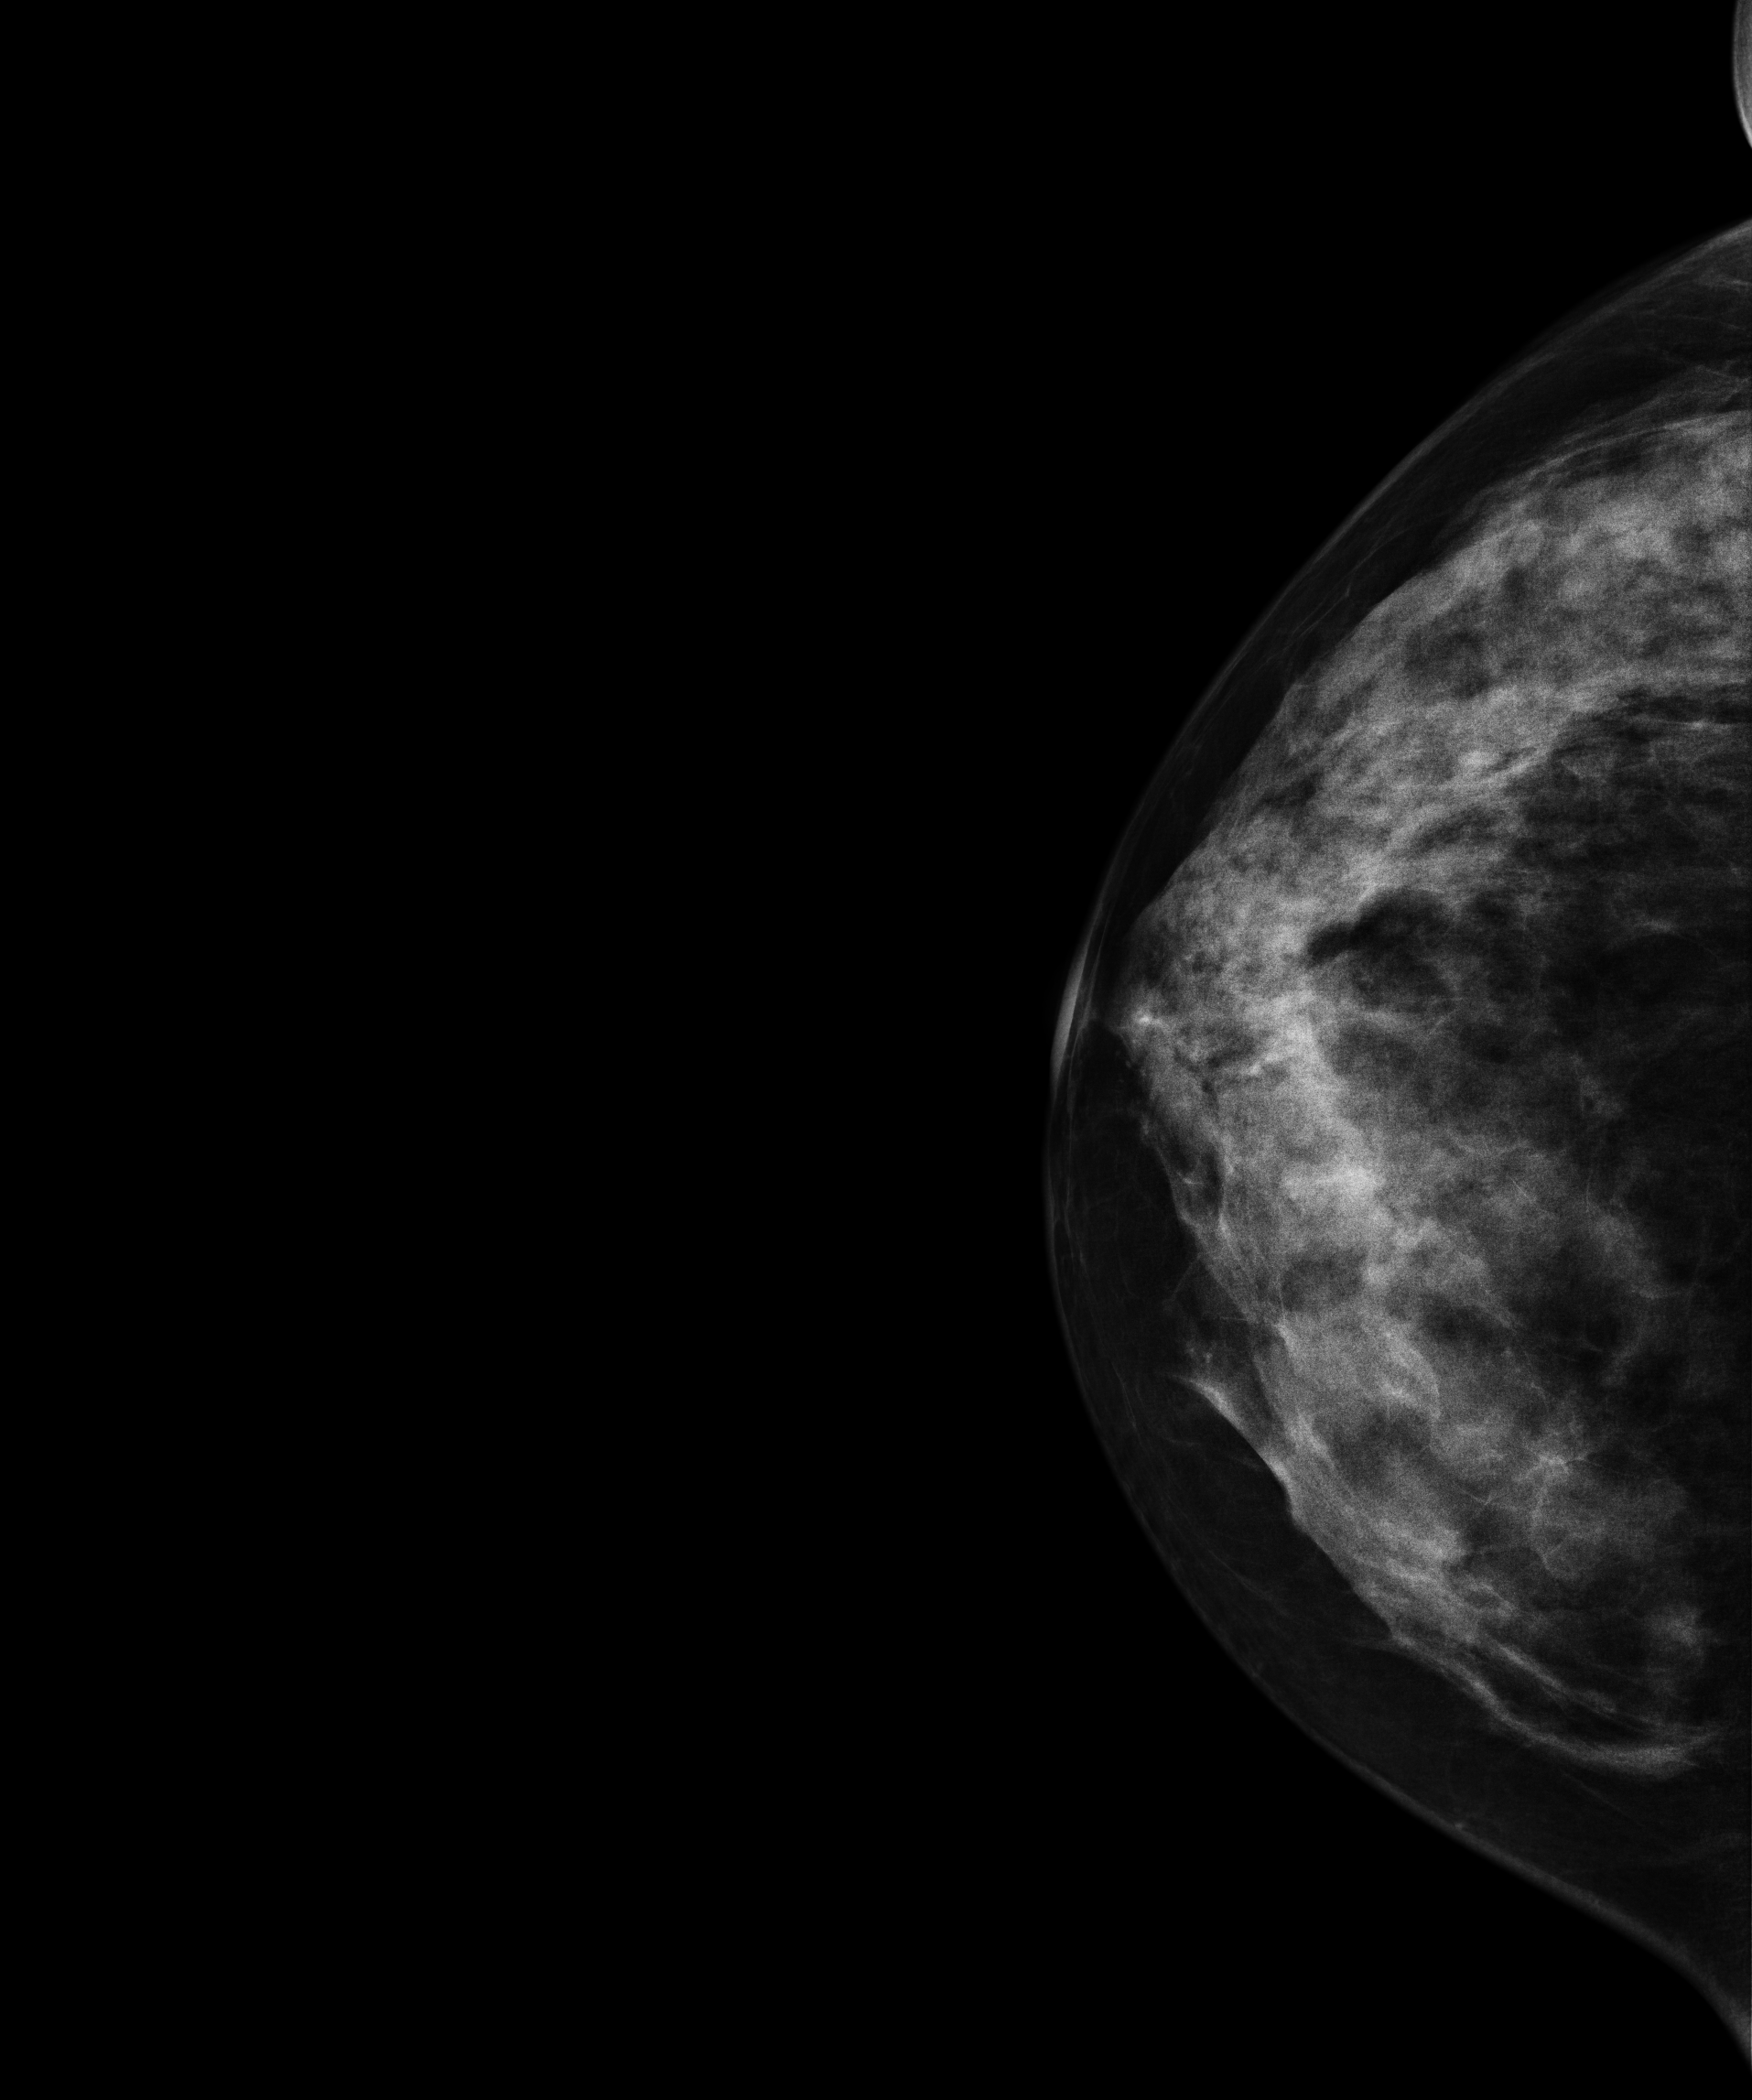
Cranio-caudal mammogram of the right breast. 52 y/o patient.
This breast has a mass, biopsy-confirmed malignant.